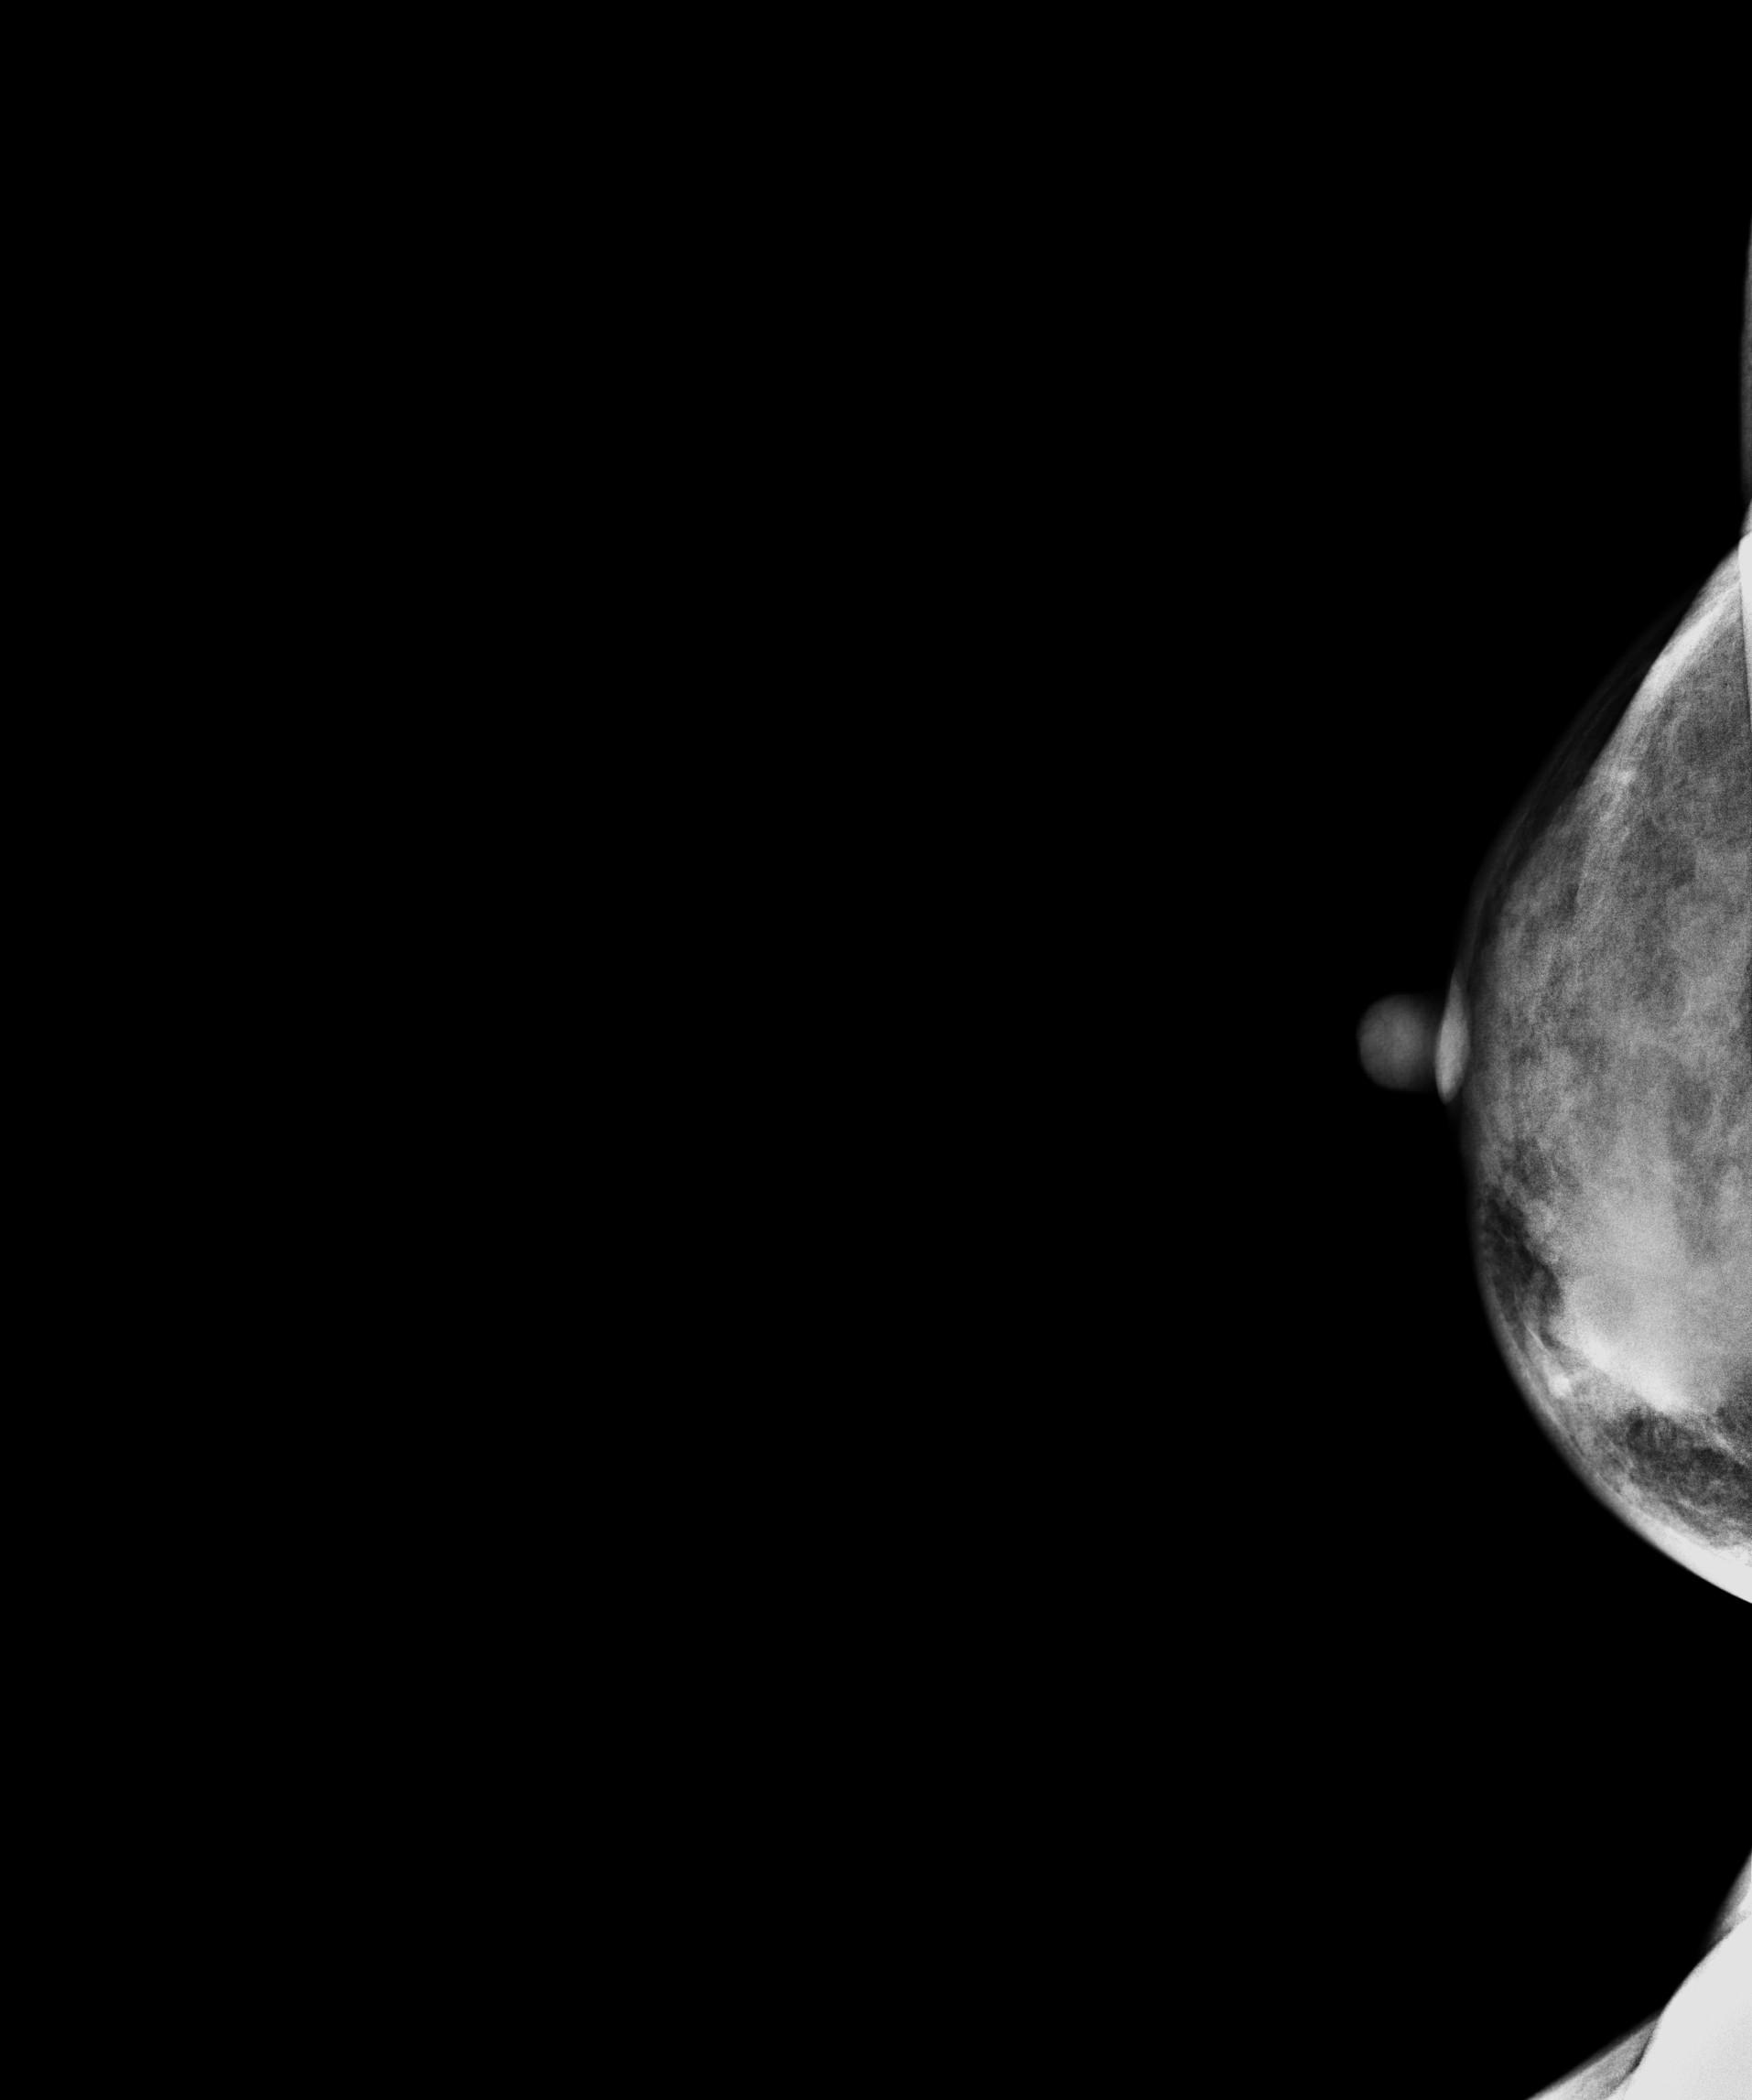
Digital mammography. Right breast, CC projection. Patient age 44.
This breast has a mass, pathology-confirmed malignant.